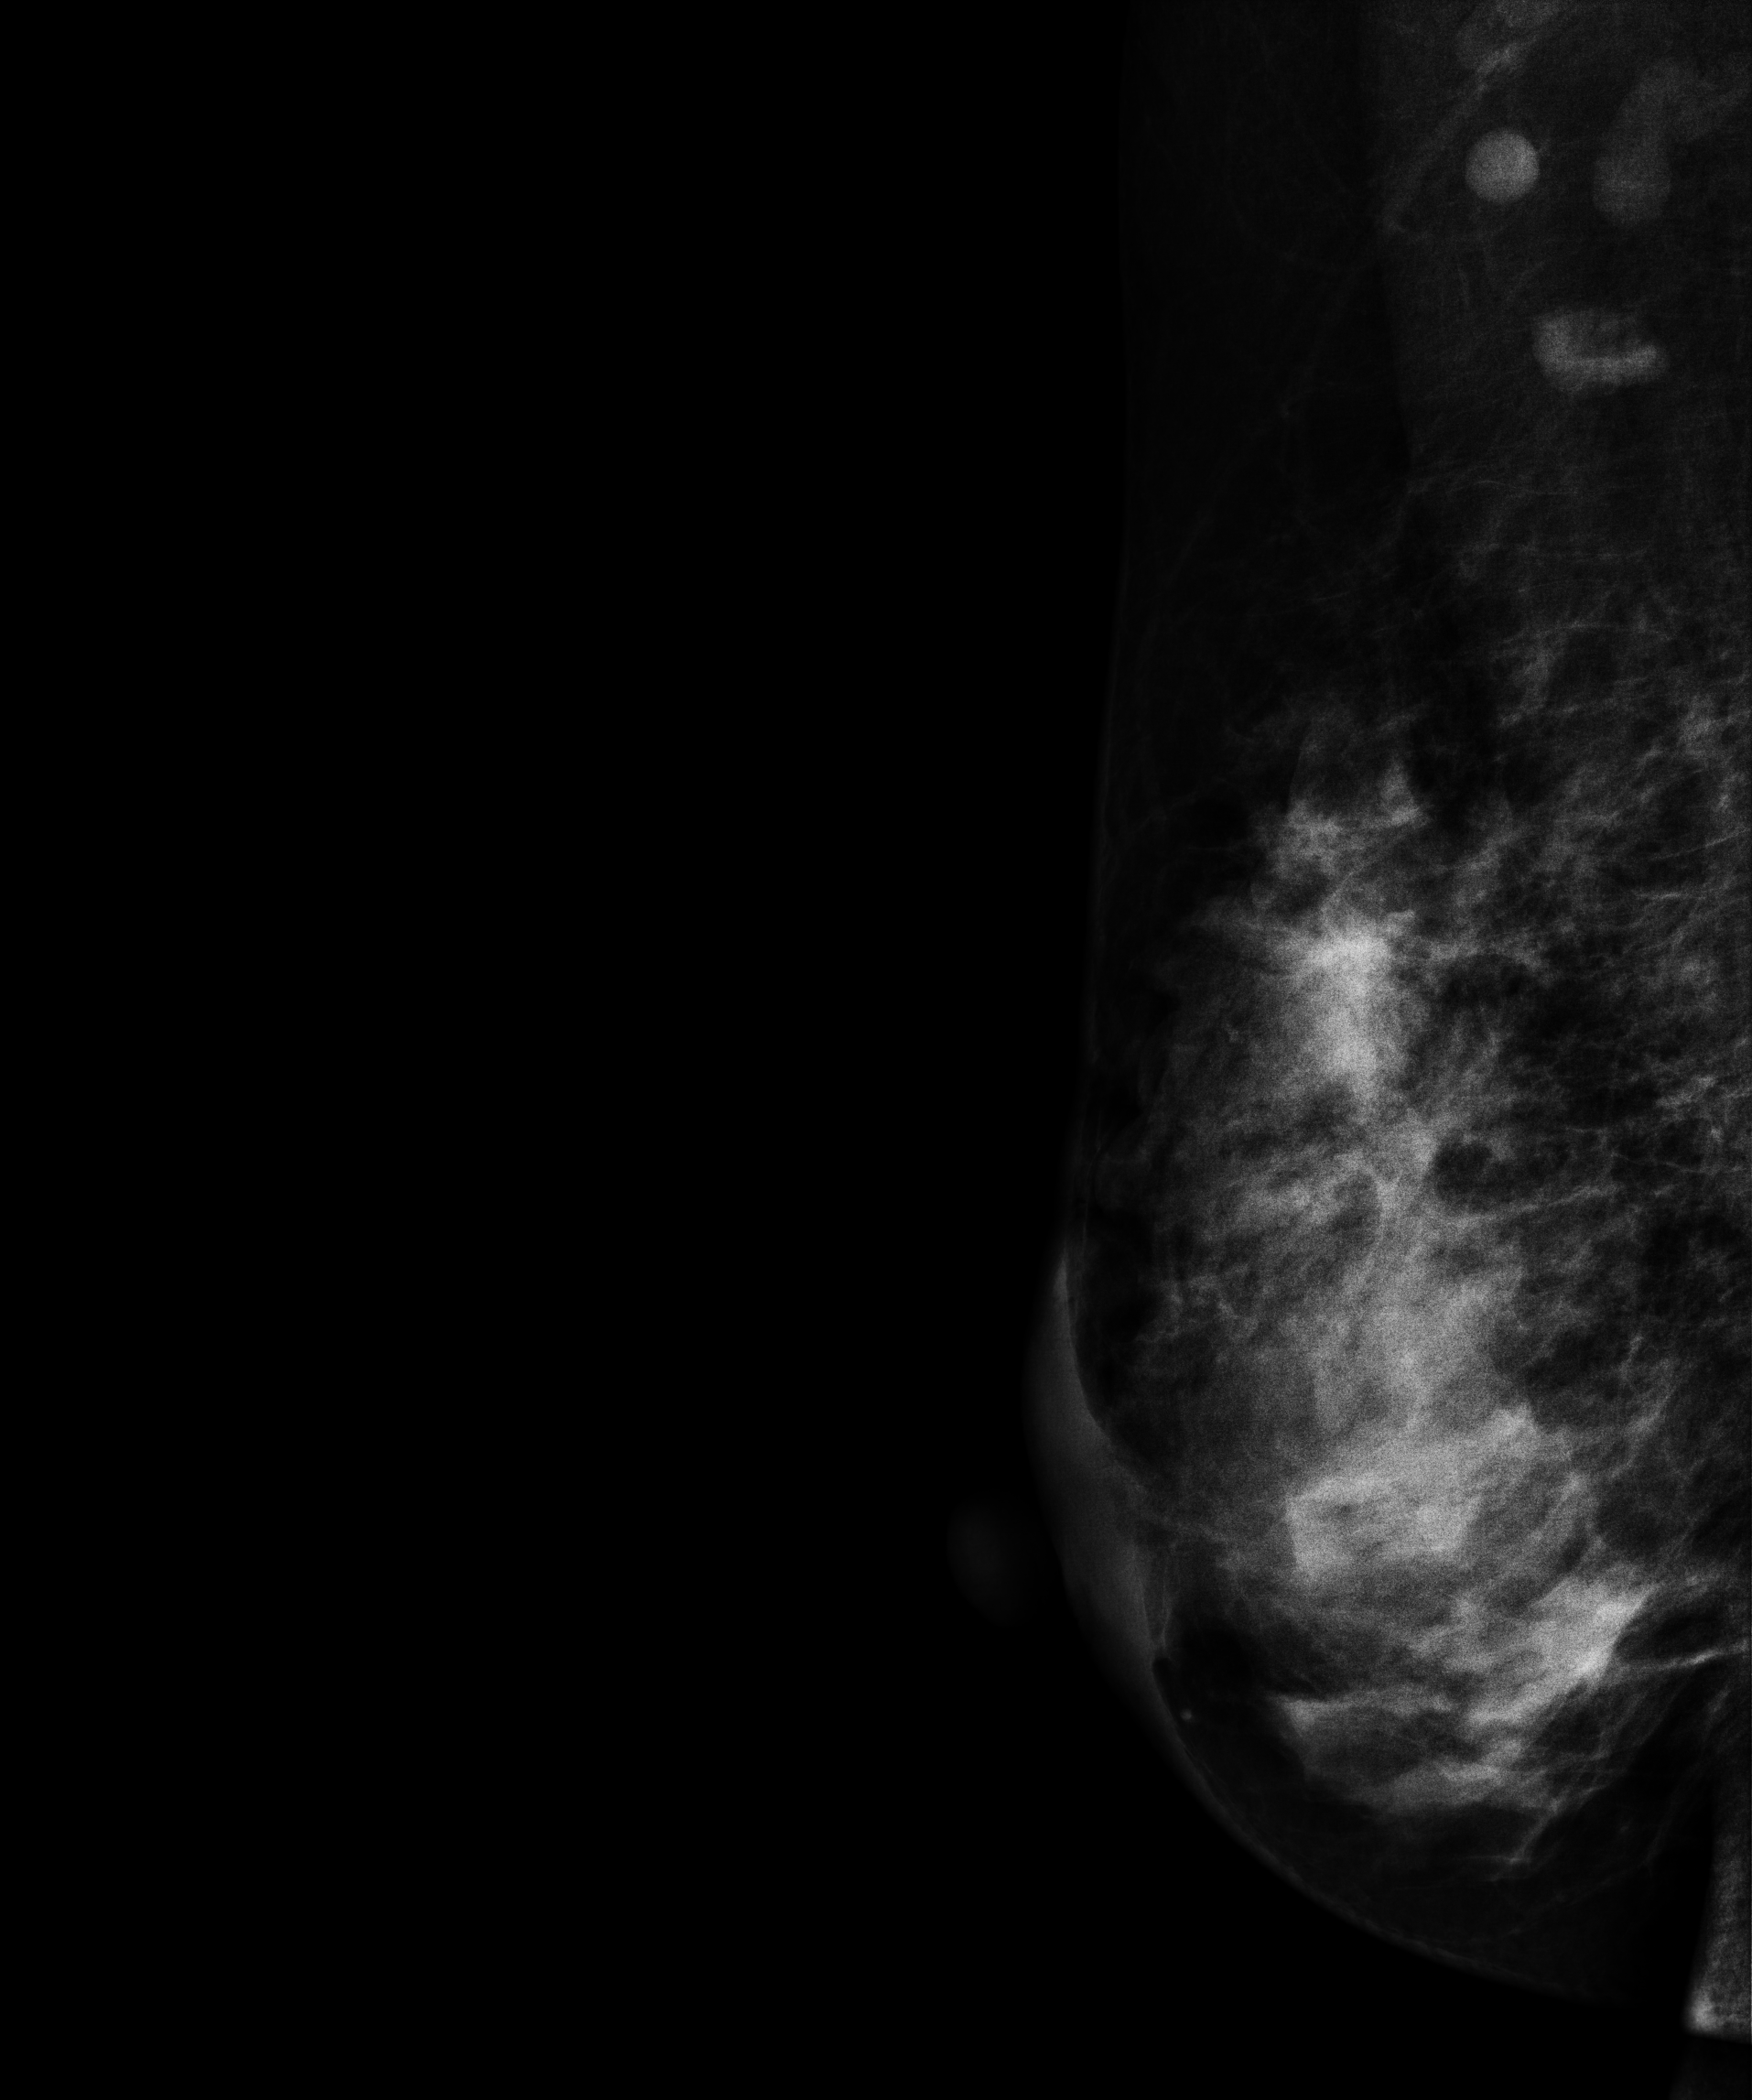
Medio-lateral oblique mammogram of the right breast. Patient age 51.
This breast has a mass, histologically confirmed malignant. Molecular subtype: luminal B.